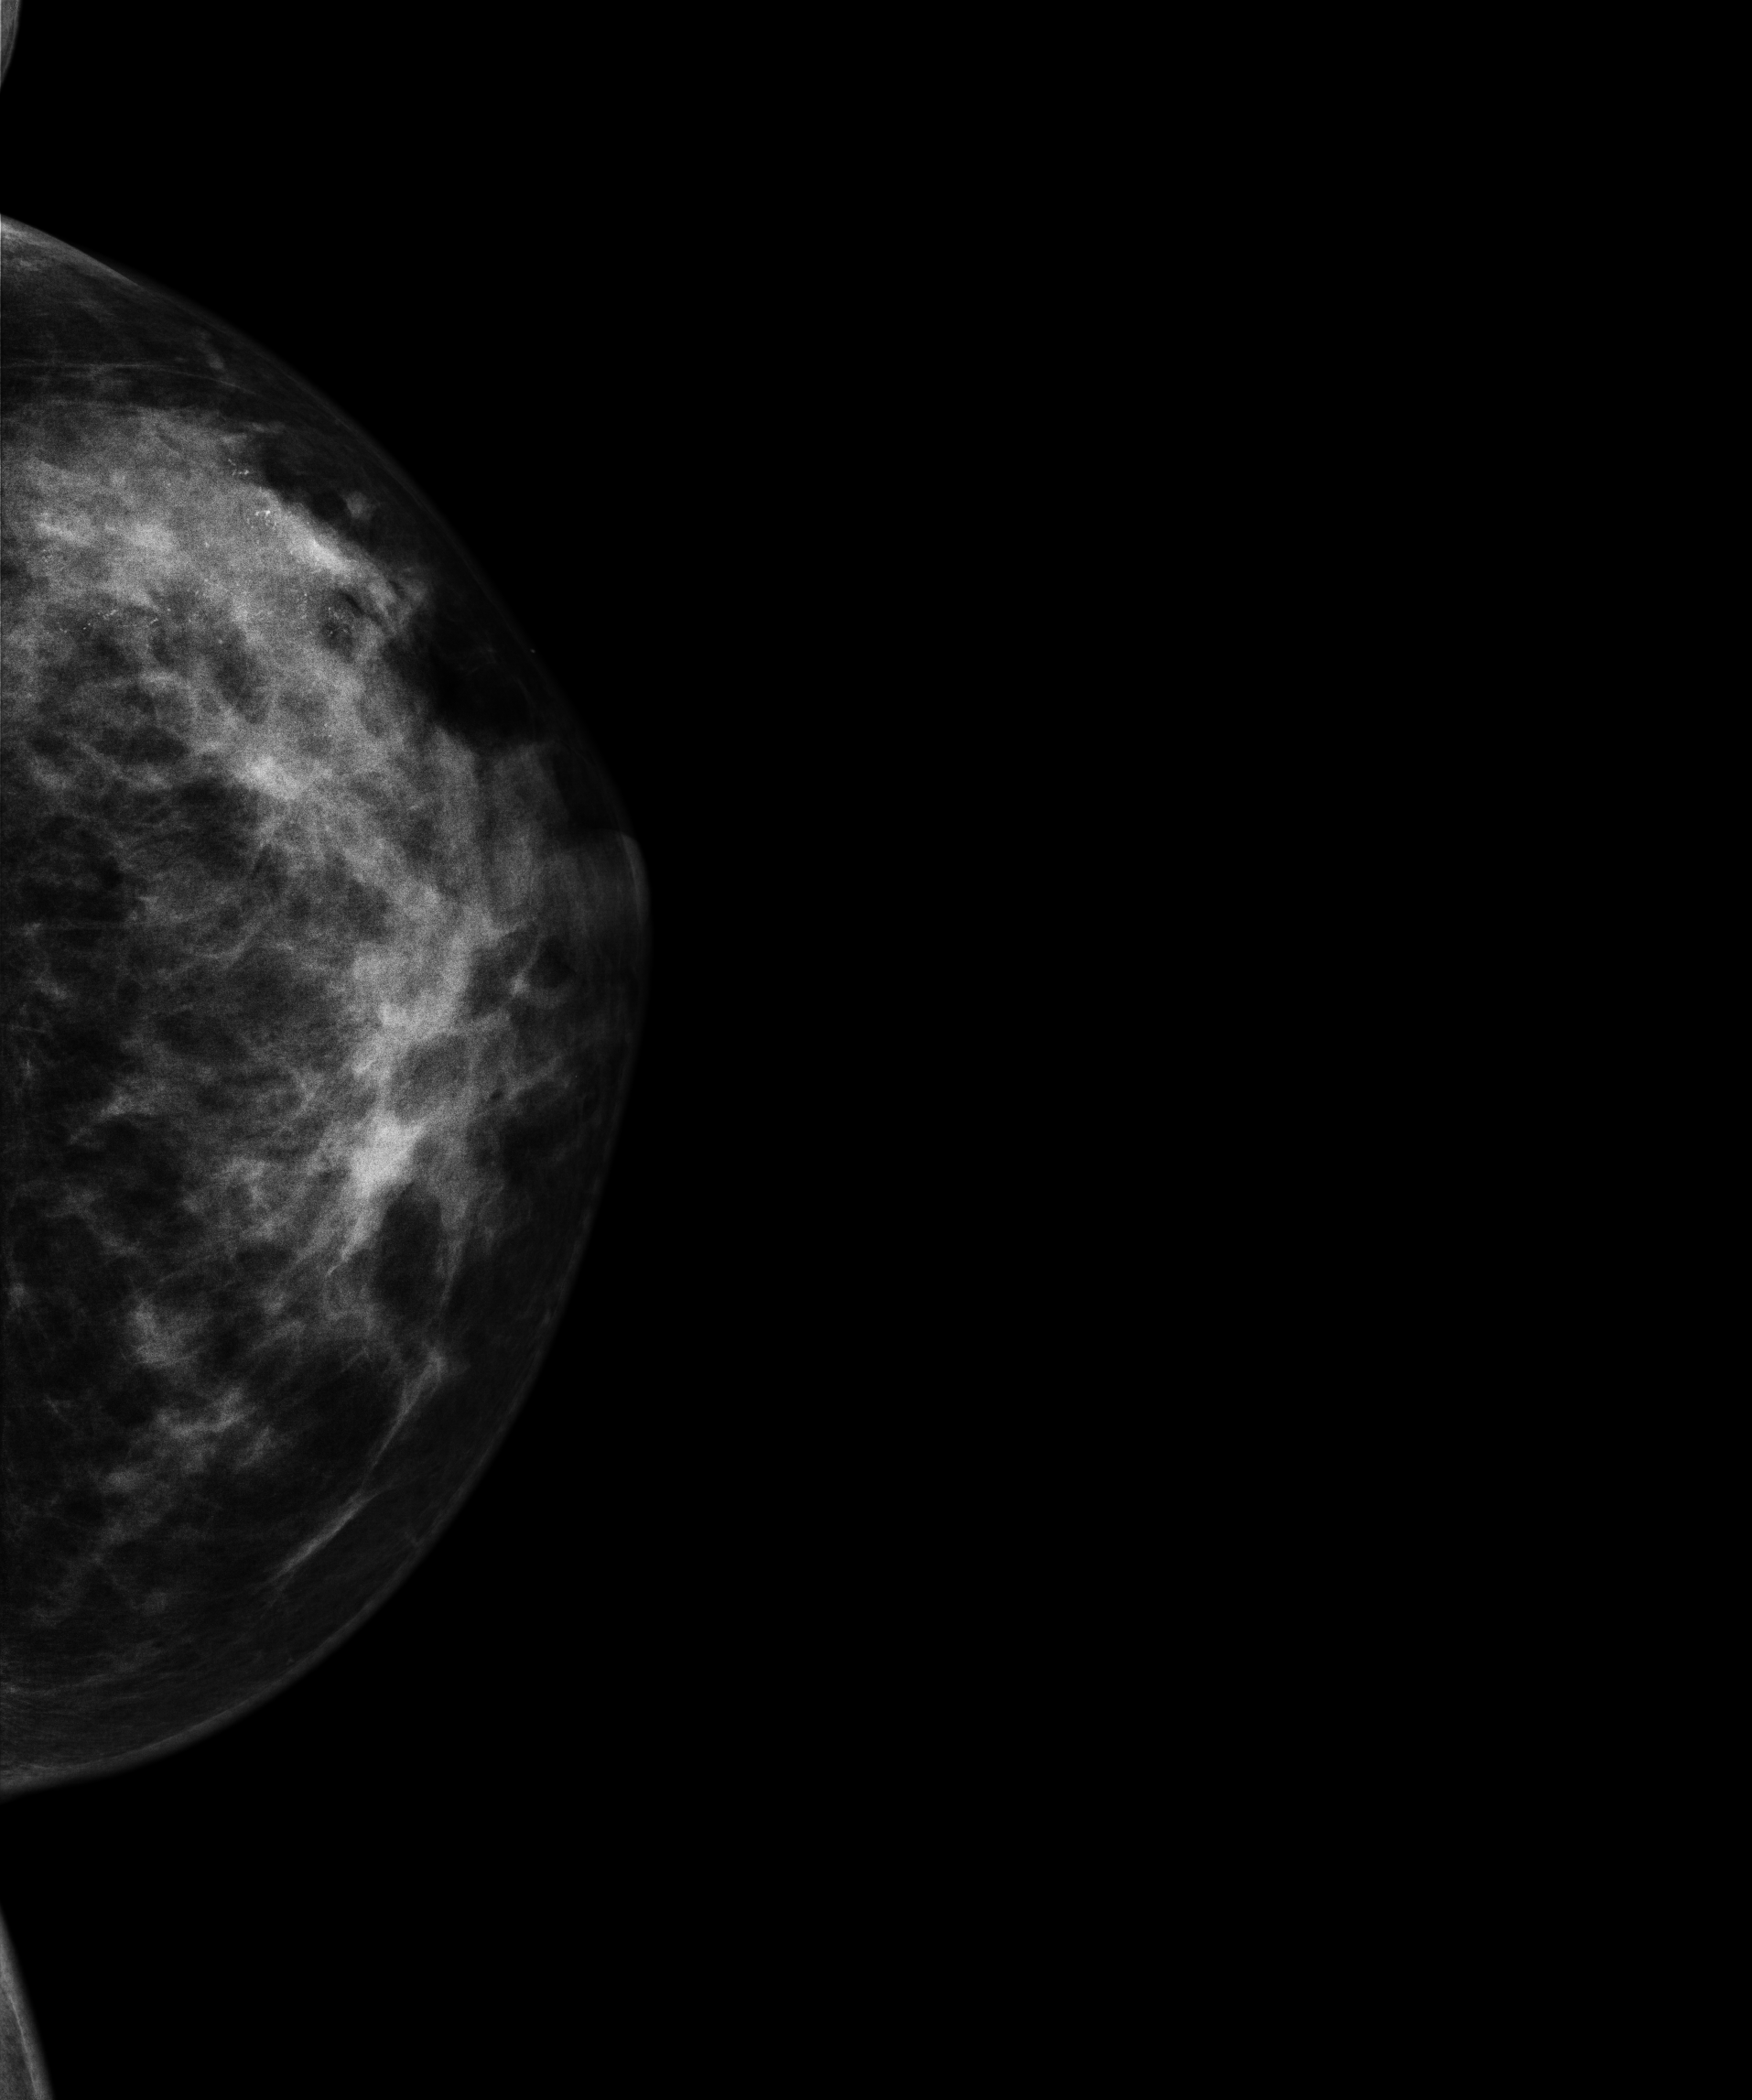
Digital mammography. Left breast, CC projection. 41-year-old patient.
This breast has calcifications, biopsy-confirmed malignant.